Mammogram, left breast, CC view. Patient age 49.
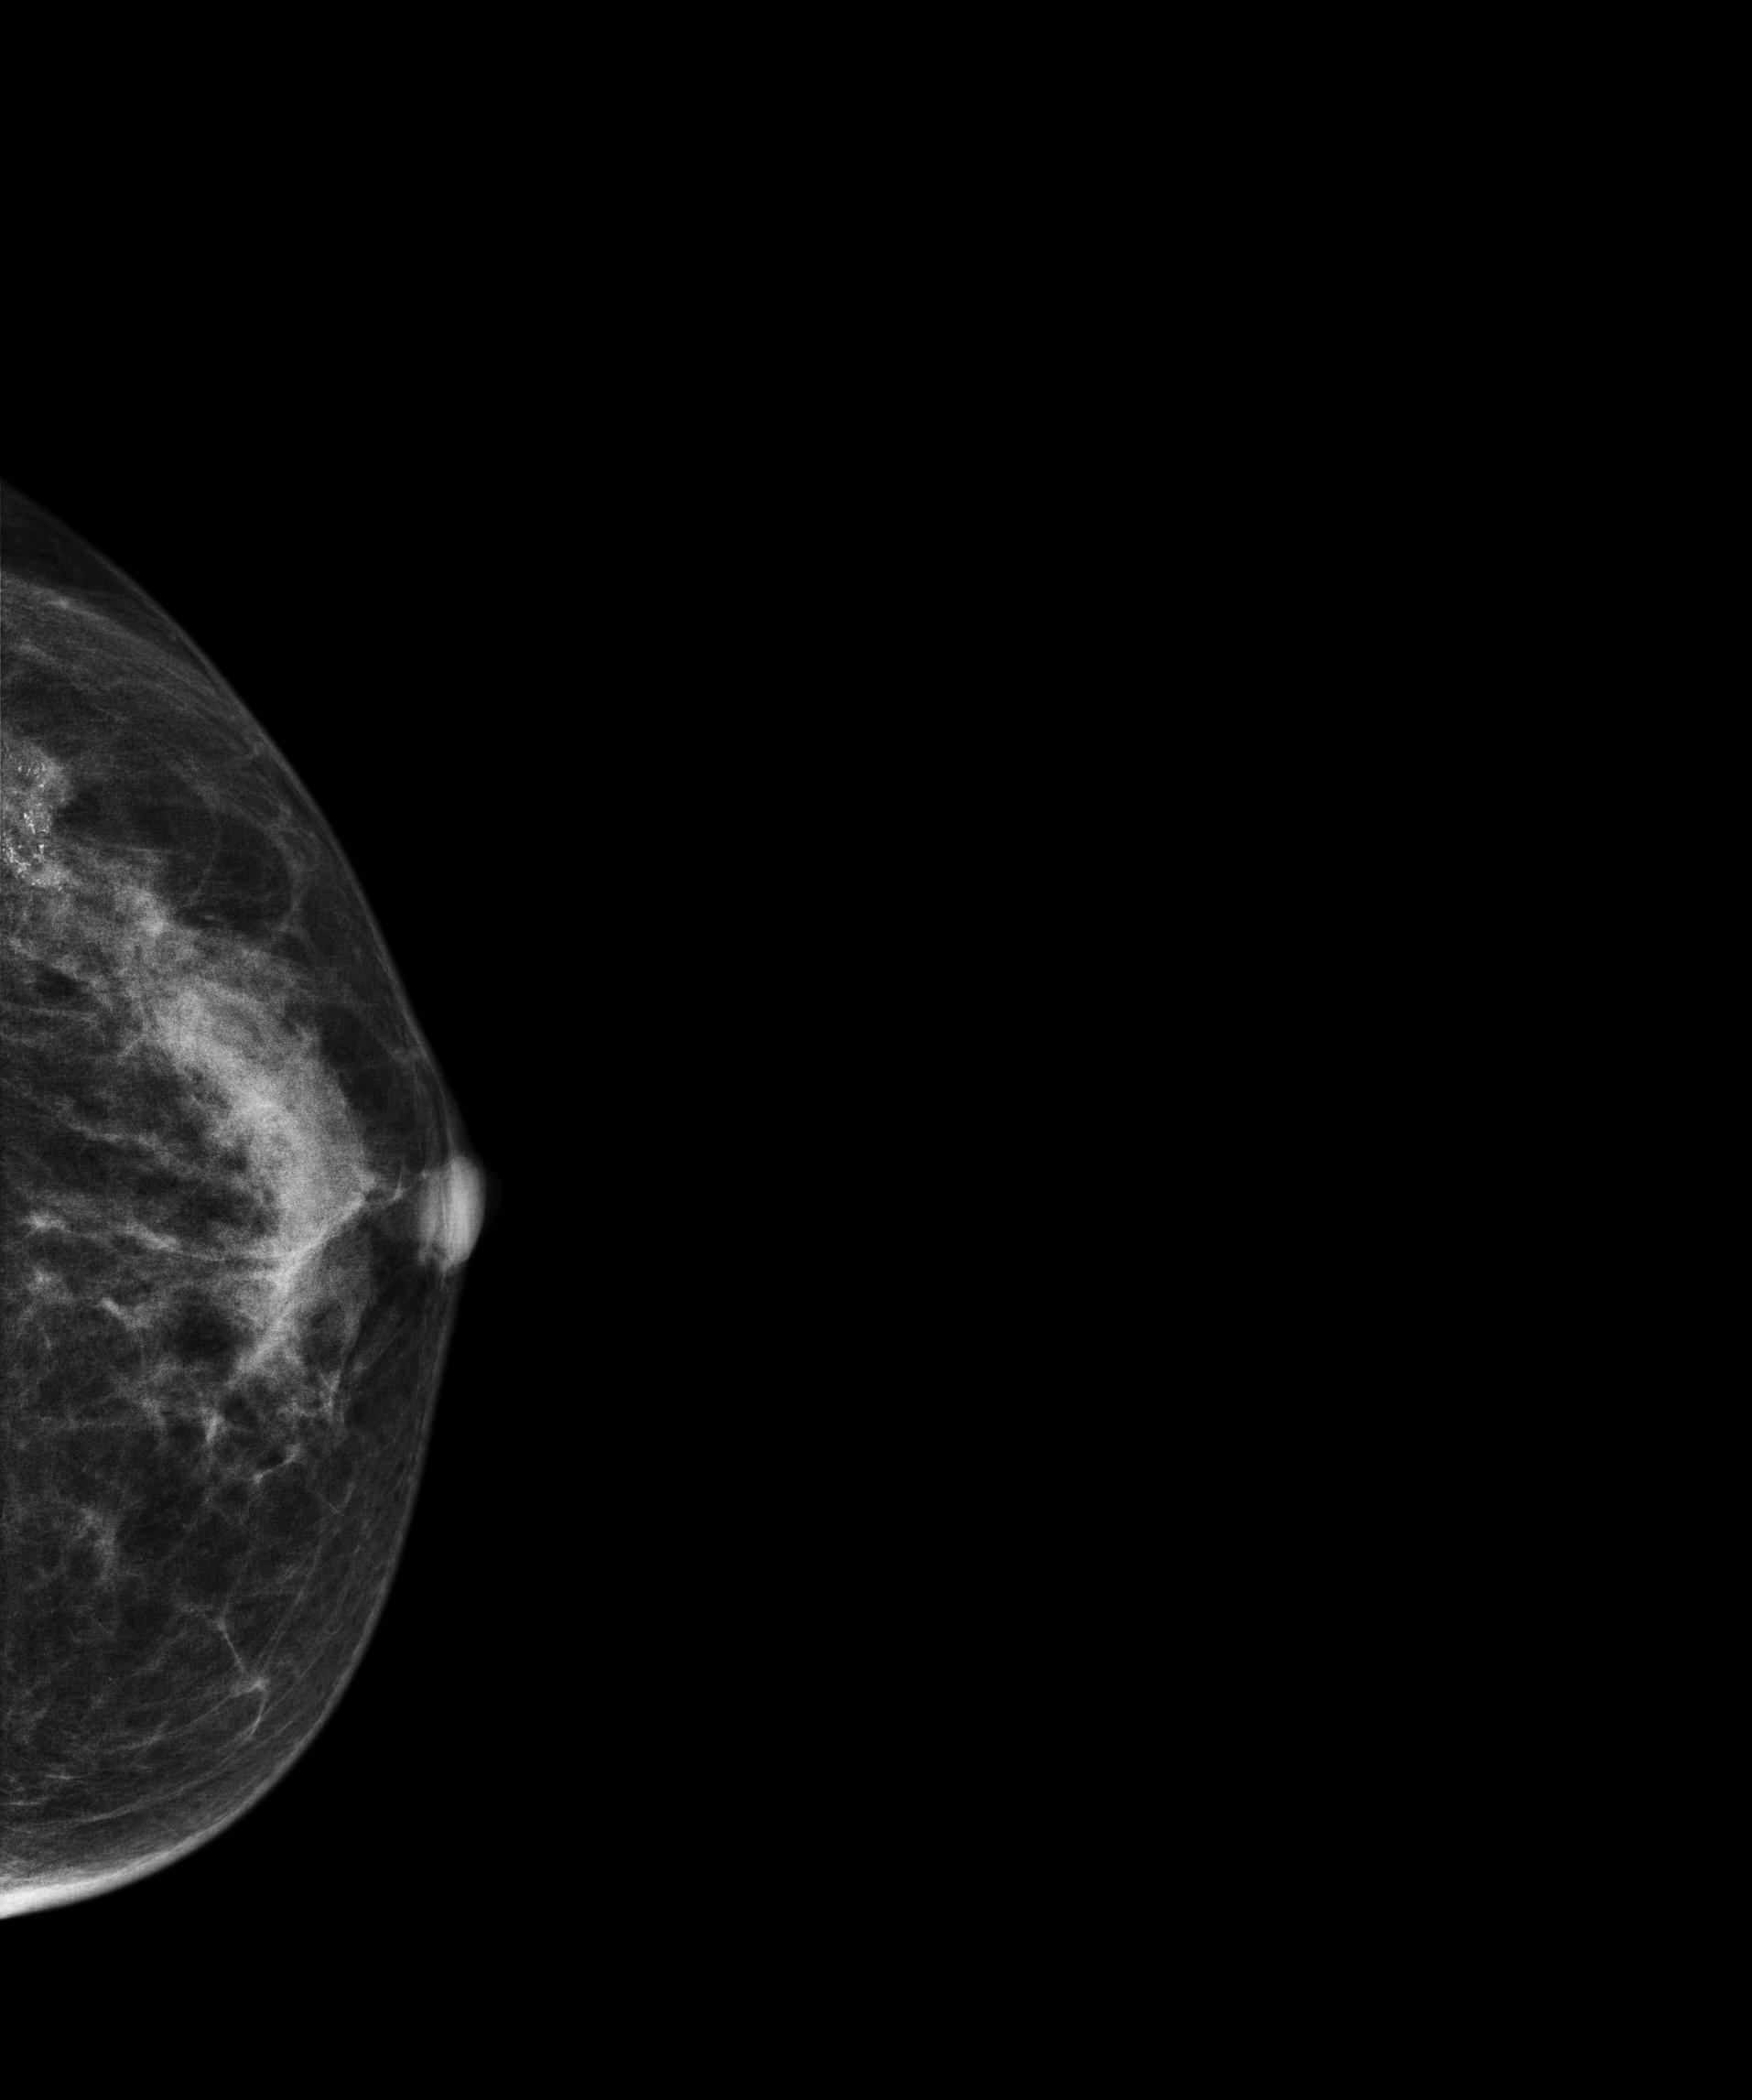
This breast has a mass and calcifications, biopsy-confirmed malignant.